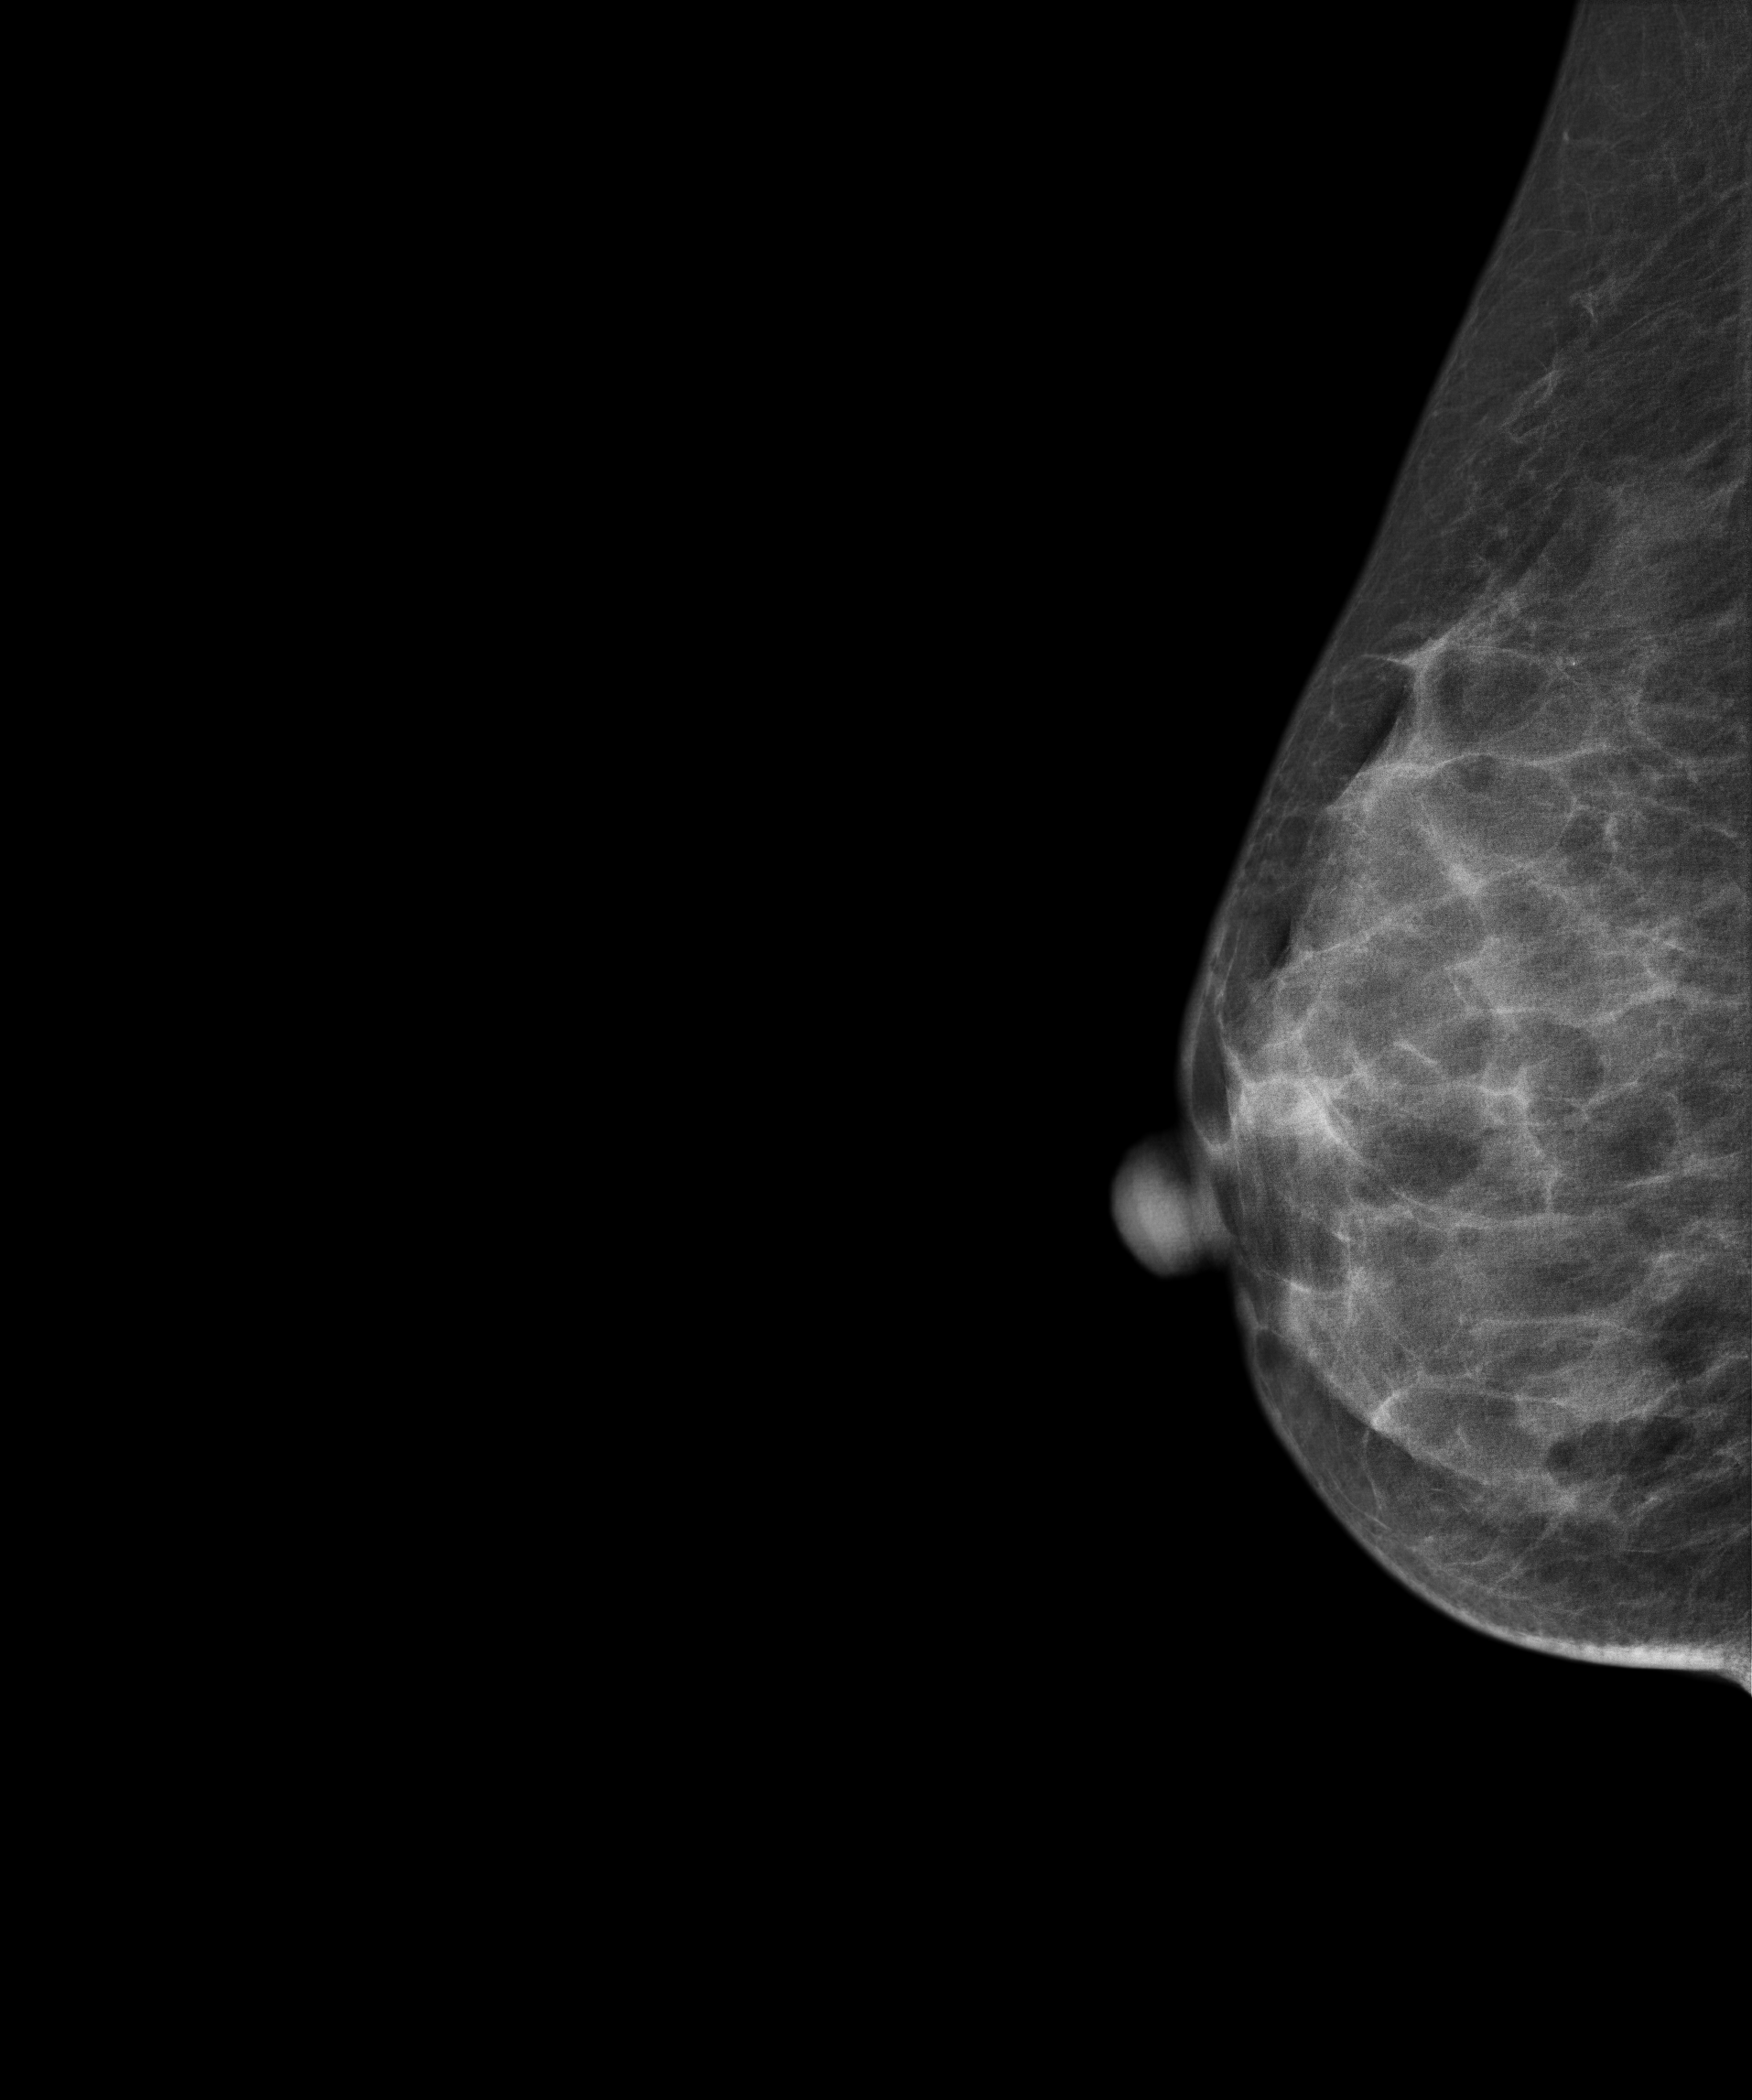
Right-breast mammogram, medio-lateral oblique. Patient age 49.
Contralateral breast — no documented abnormality on this side.